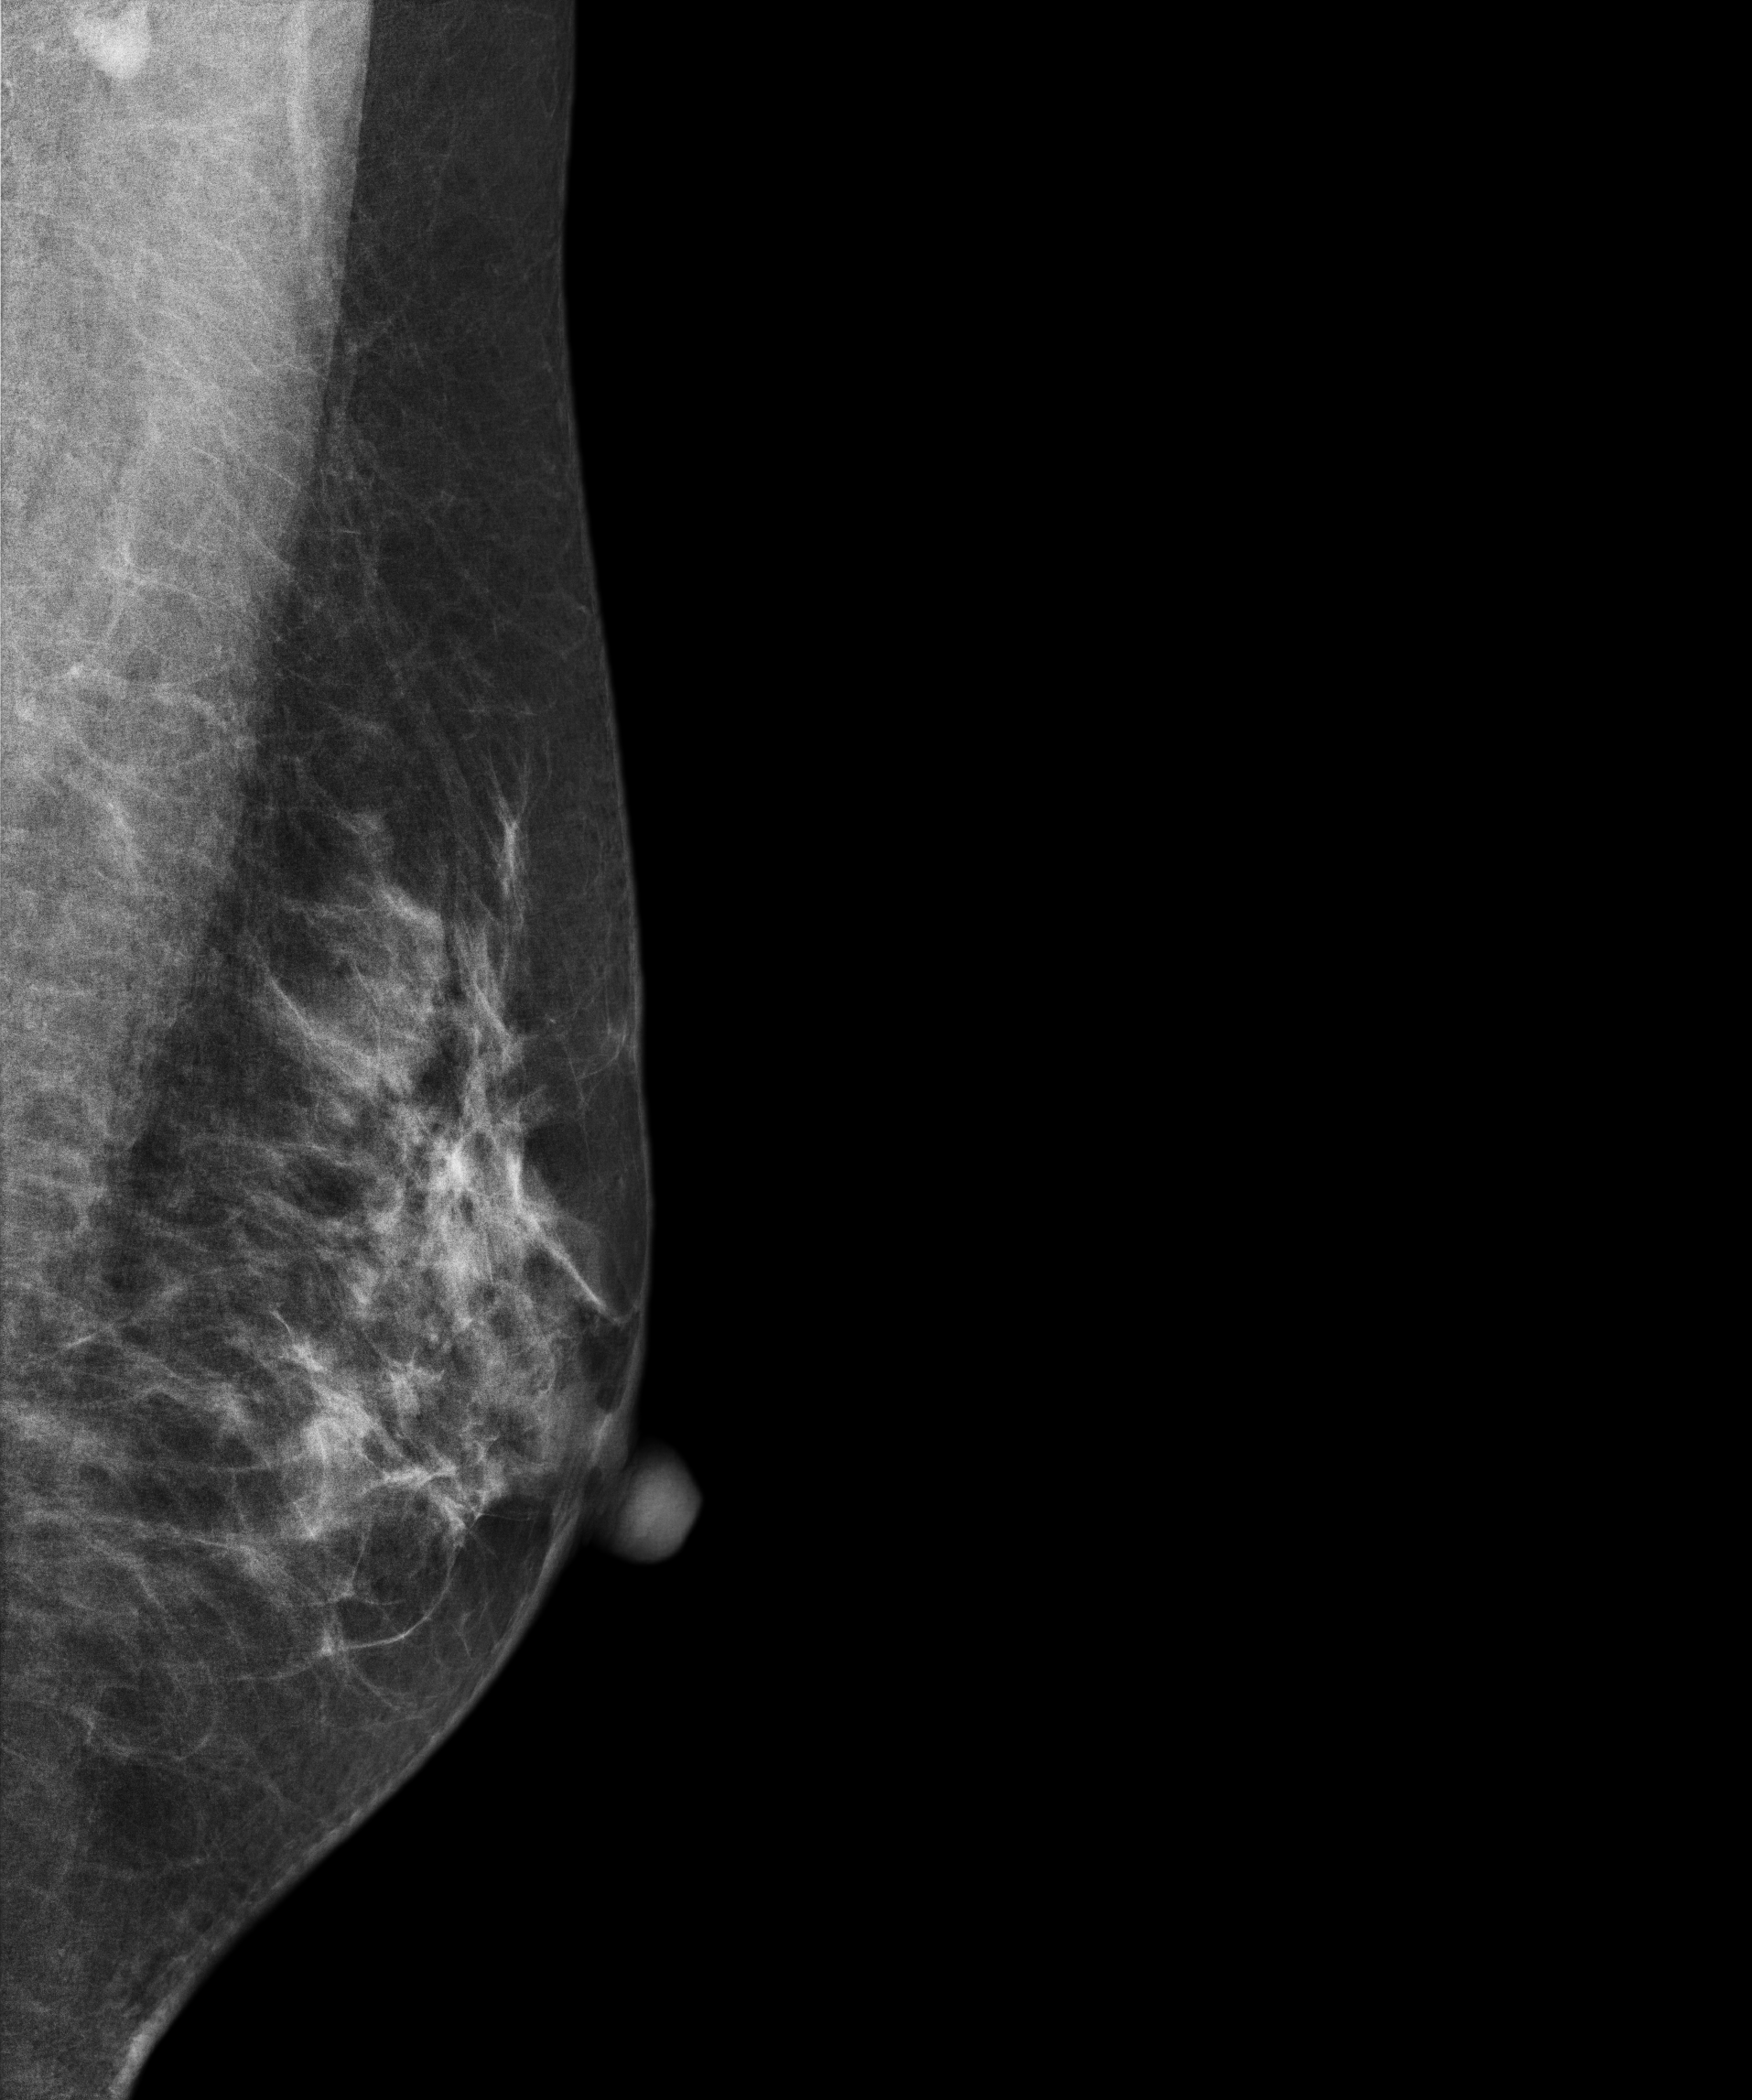
Mammogram, left breast, medio-lateral oblique view. 52 y/o patient.
Contralateral breast — no documented abnormality on this side.